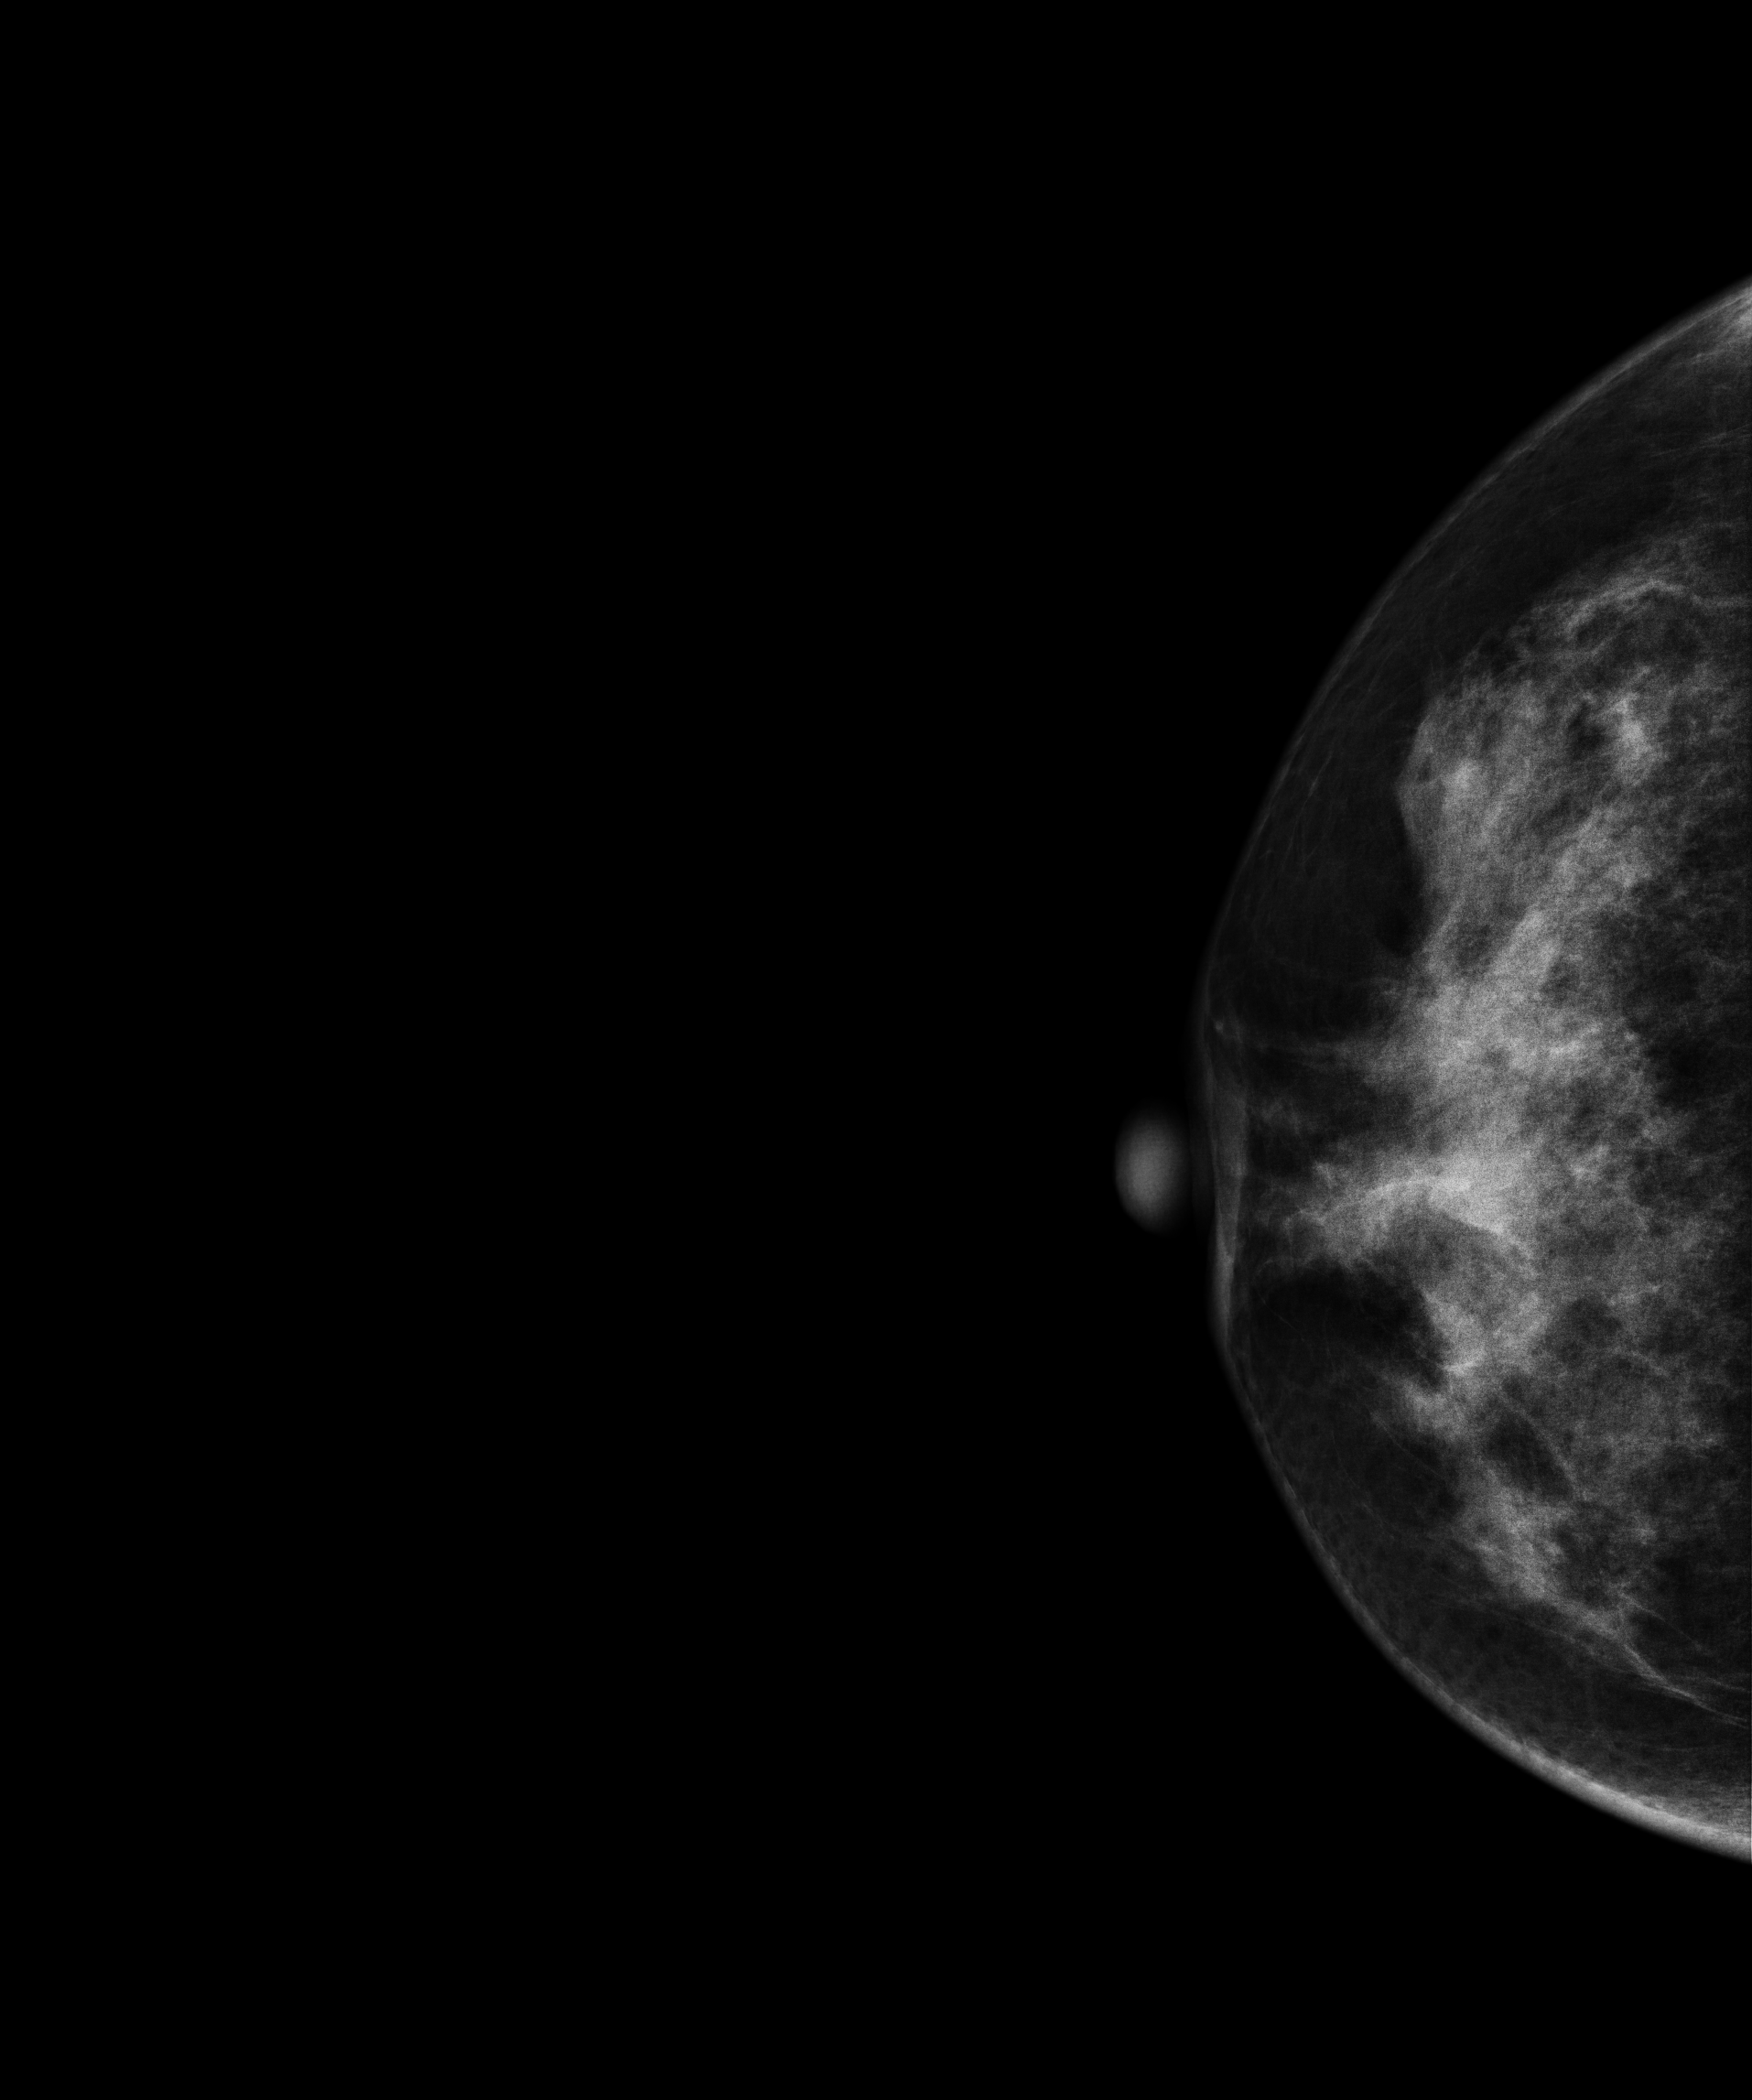
Right-breast mammogram, cranio-caudal. Patient age 46.
Contralateral breast — no documented abnormality on this side.